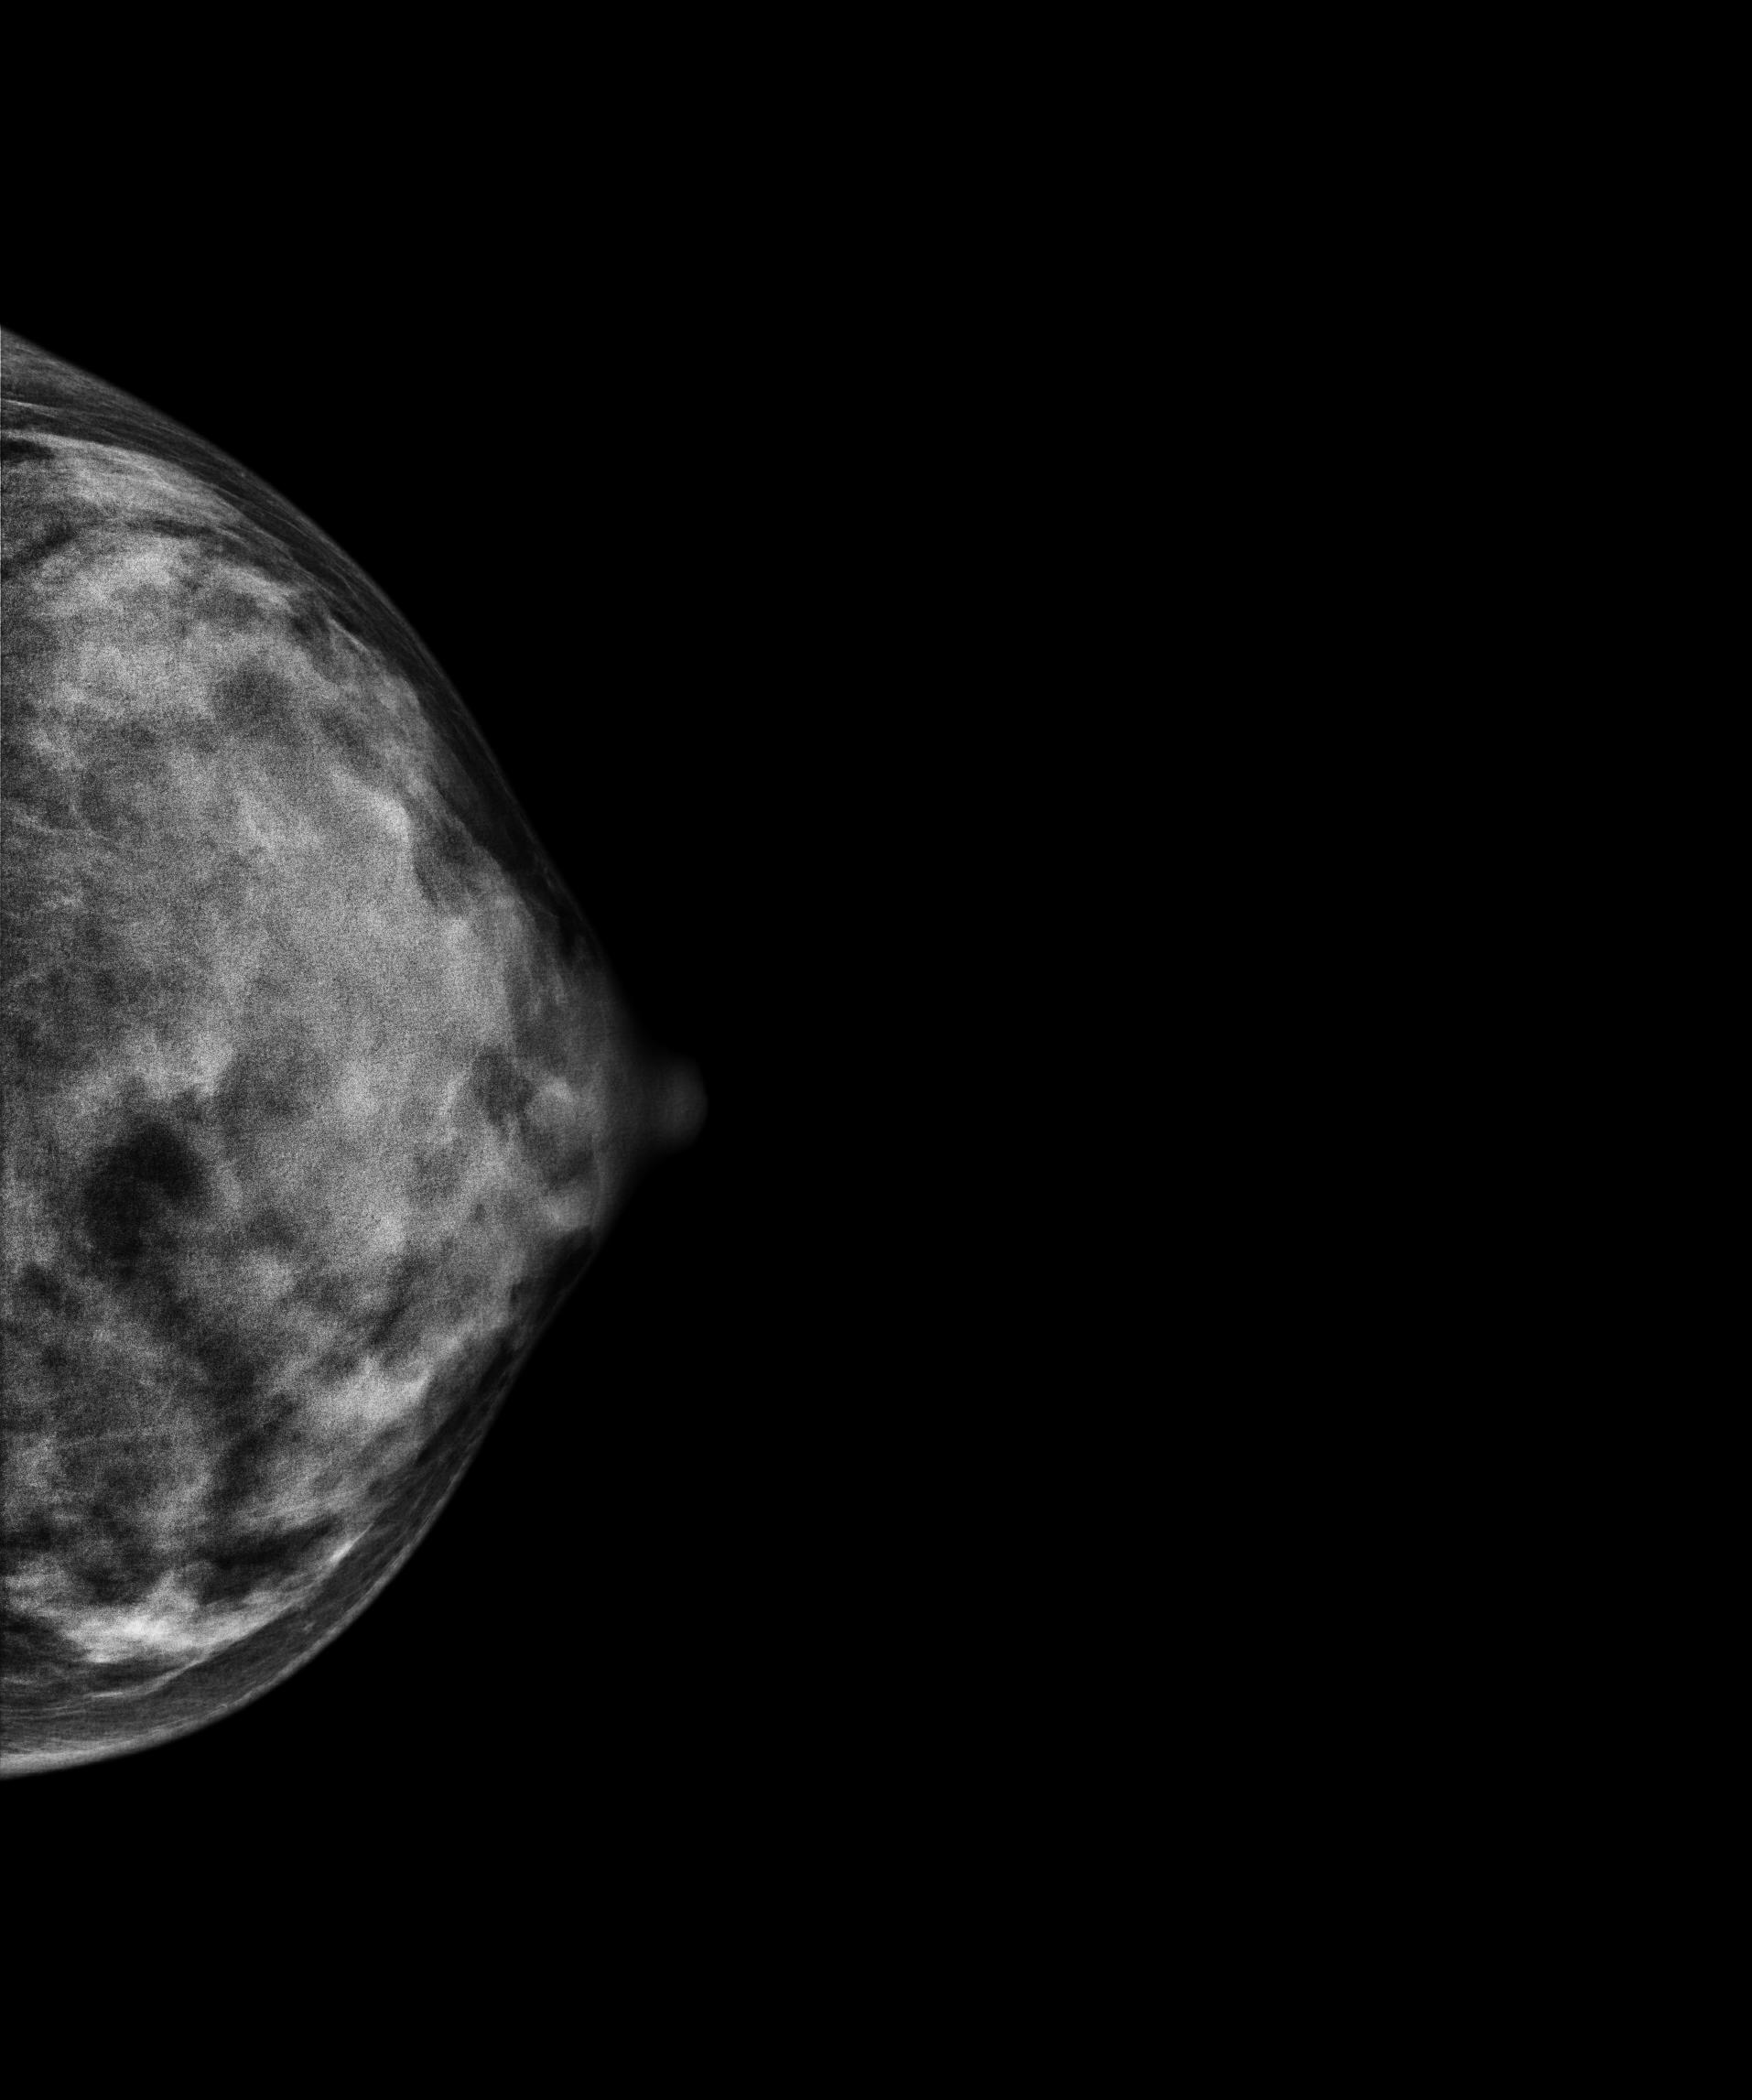
Mammogram, left breast, cranio-caudal view. 24-year-old patient.
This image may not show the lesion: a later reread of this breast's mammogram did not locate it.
This breast has a mass, pathology-confirmed benign.